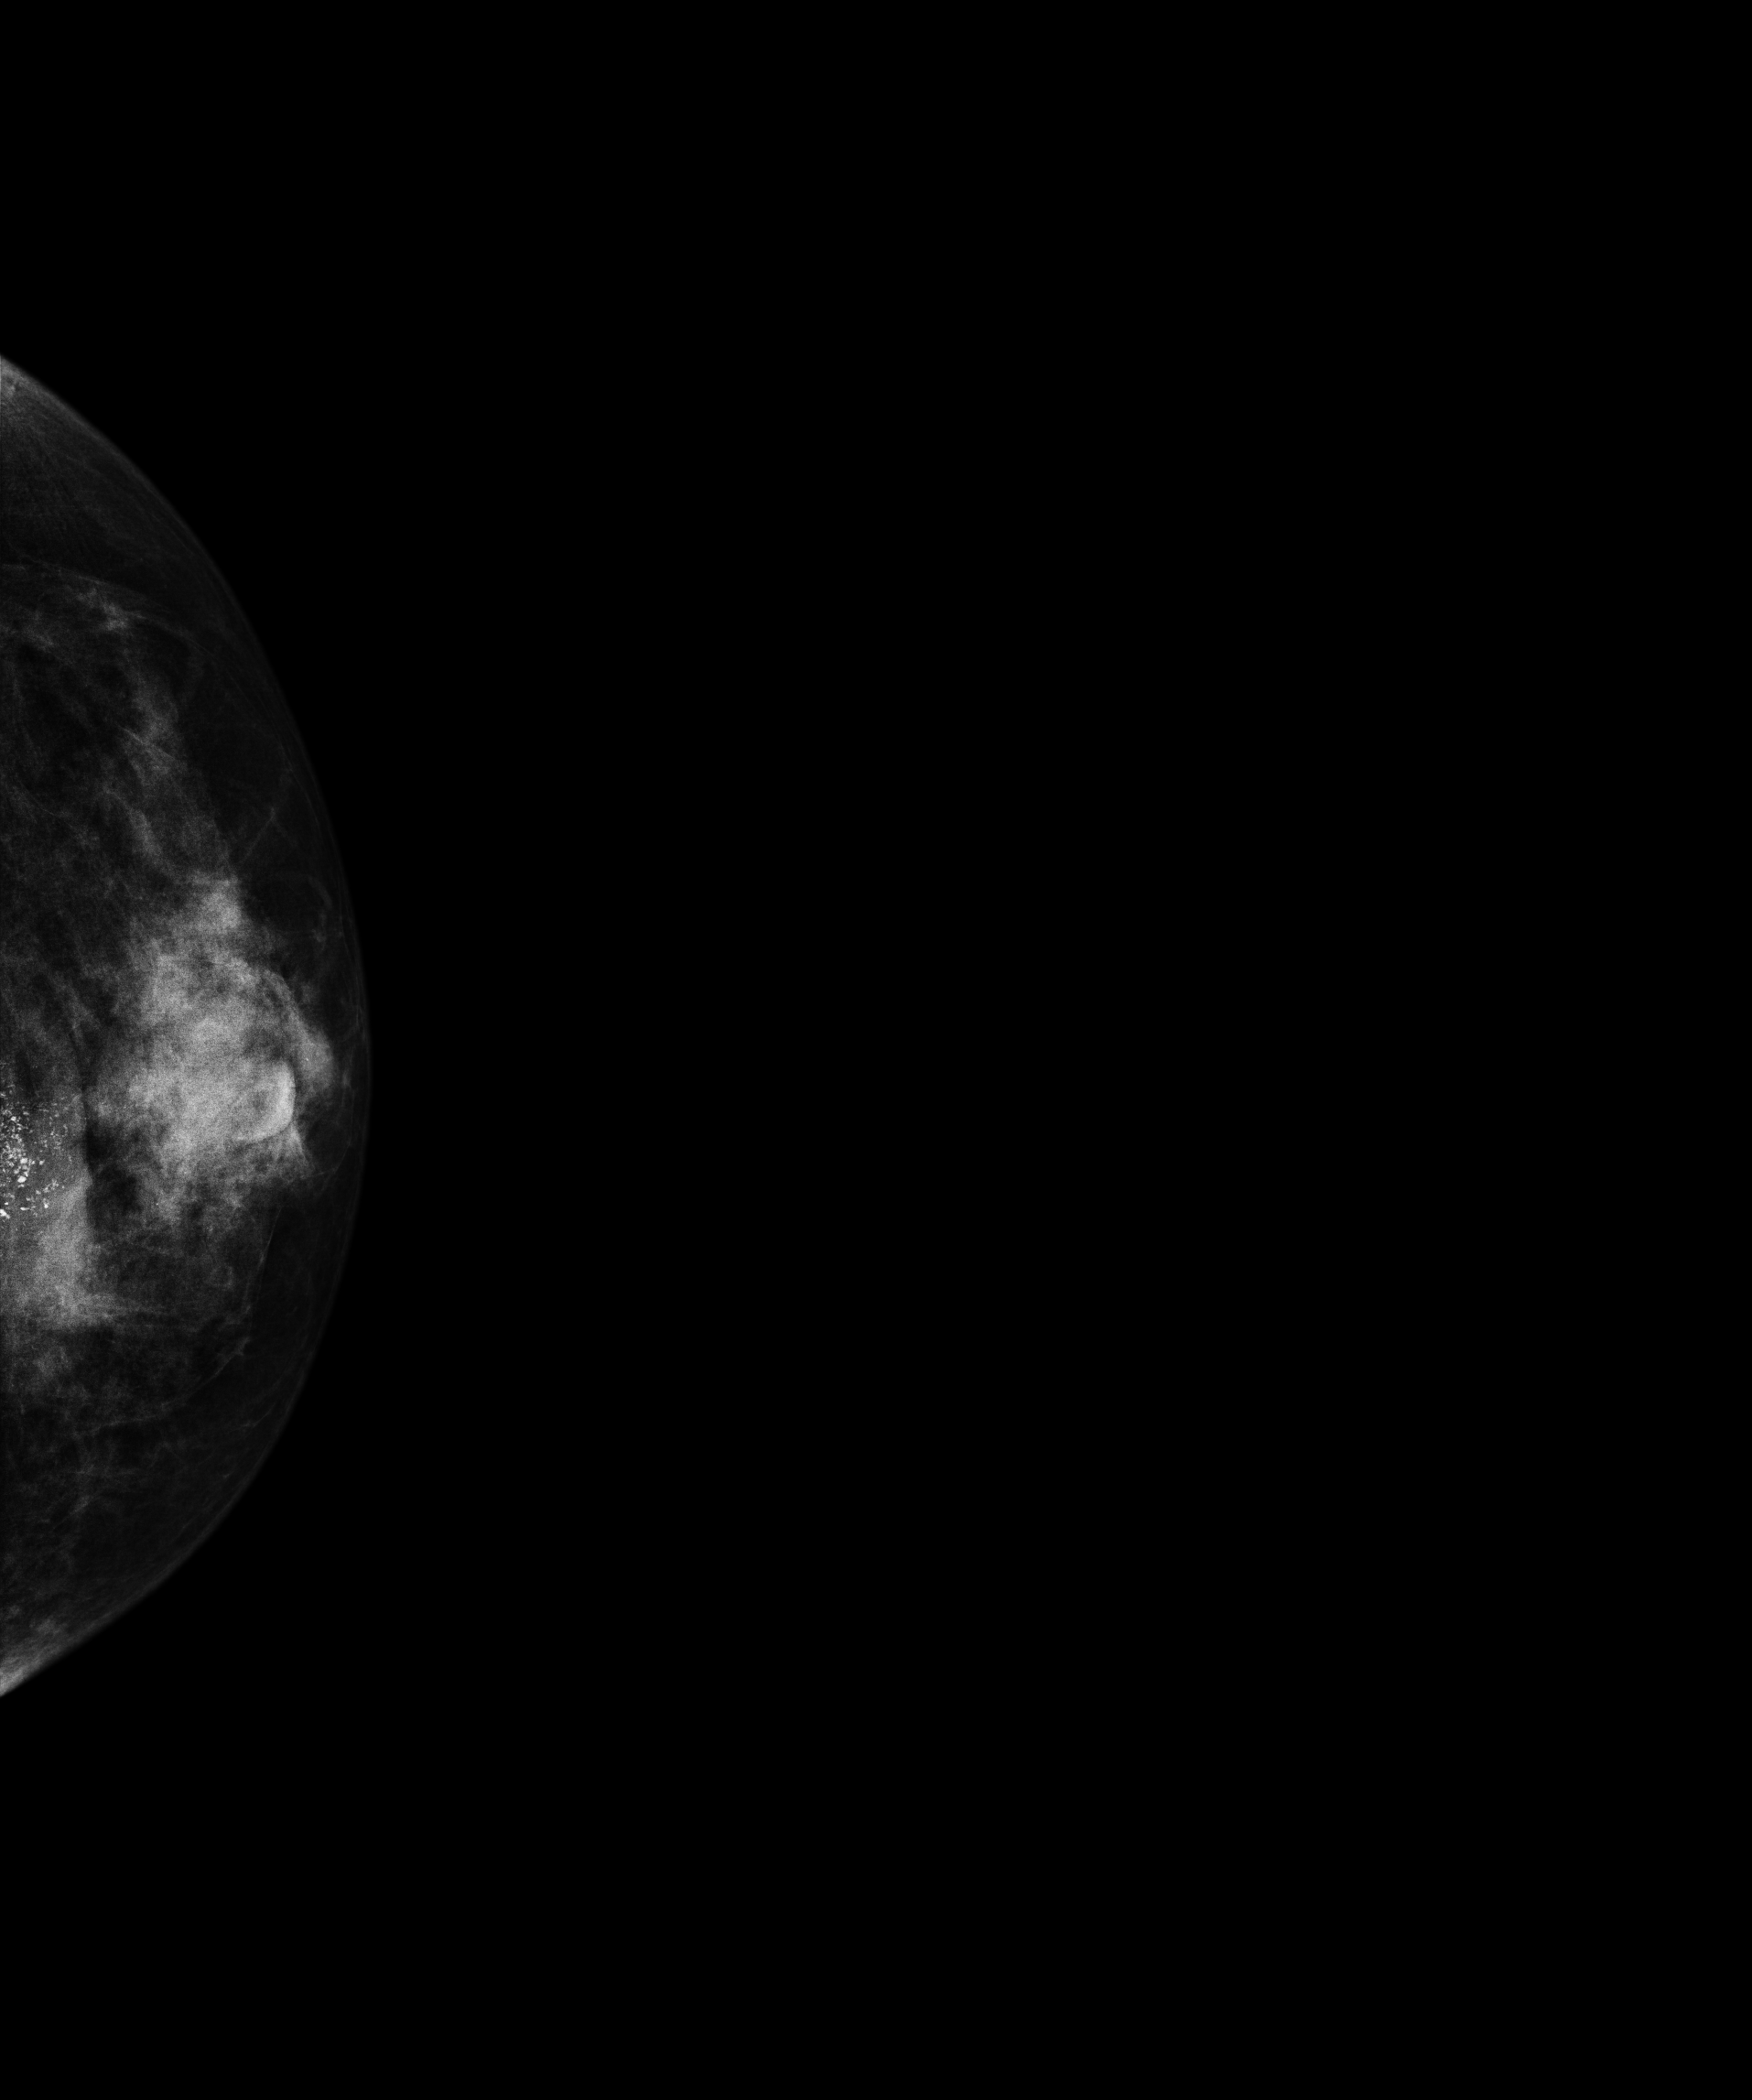
Digital mammography. Left breast, CC projection. 47-year-old patient.
This breast has calcifications, biopsy-confirmed malignant. Molecular subtype: luminal A.